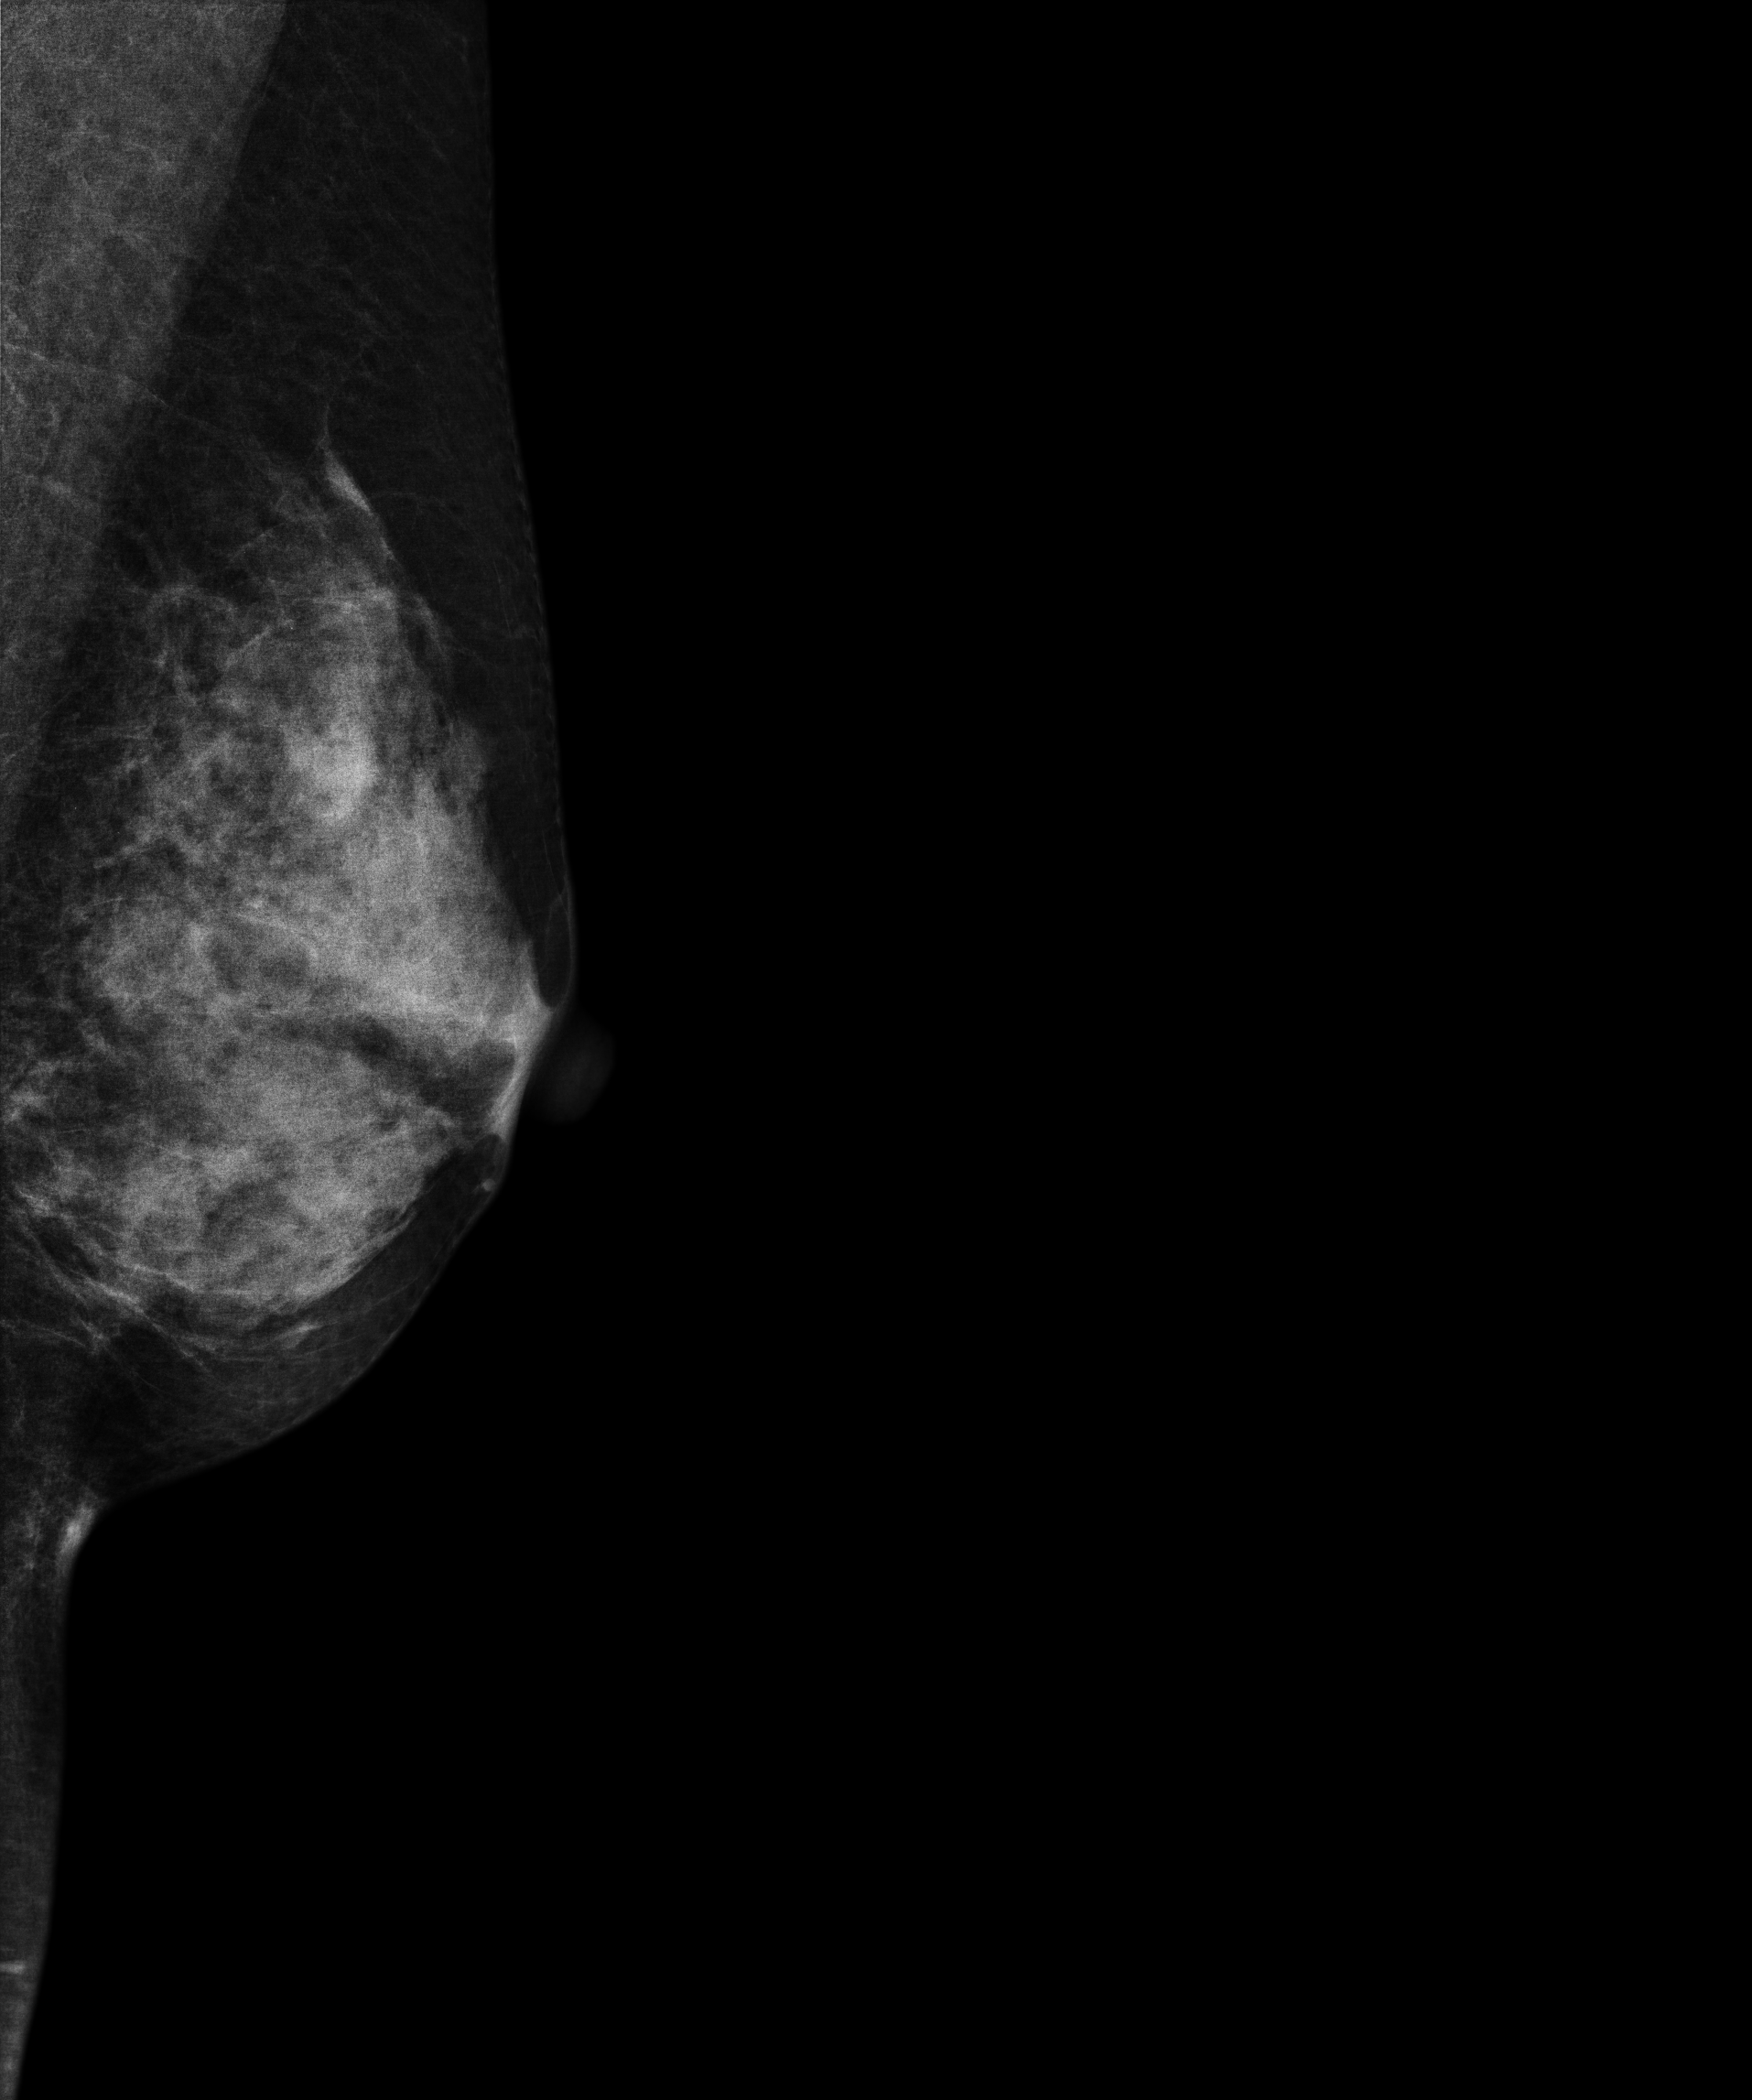
Digital mammography. Left breast, medio-lateral oblique projection. Patient age 54.
Contralateral breast — no documented abnormality on this side.